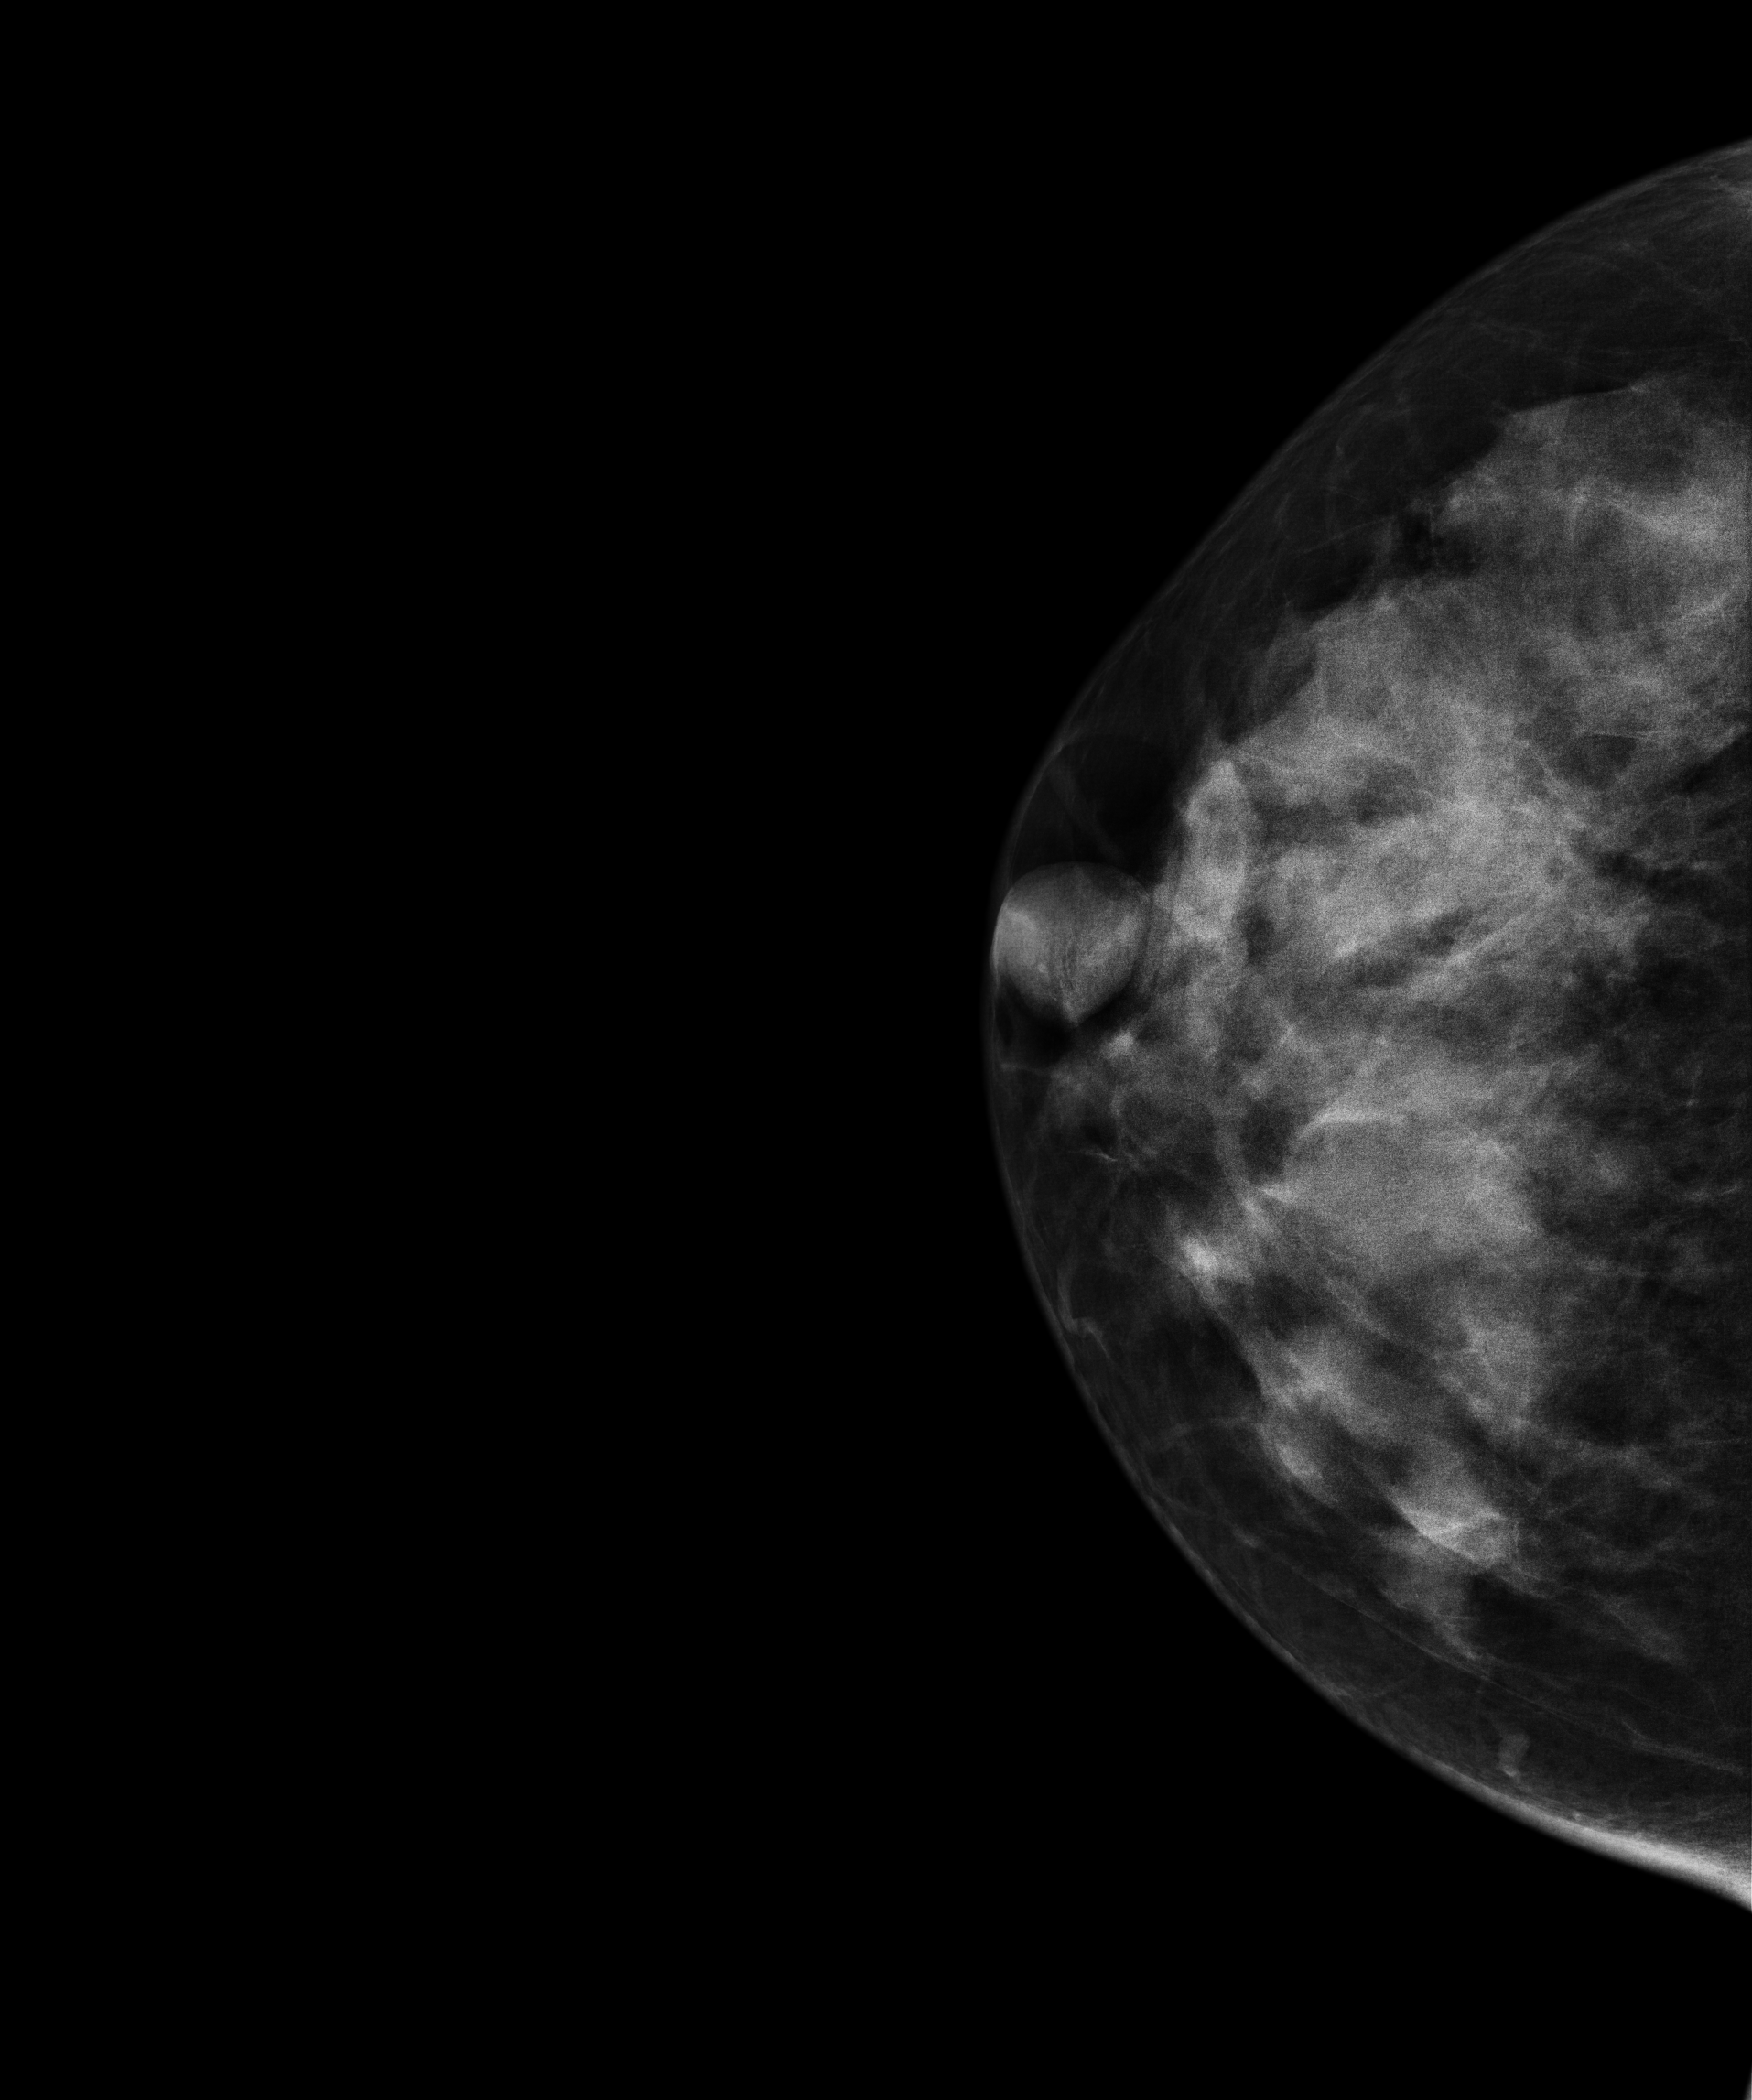
Mammogram, right breast, CC view. Patient age 46.
This breast has a mass, histologically confirmed malignant.